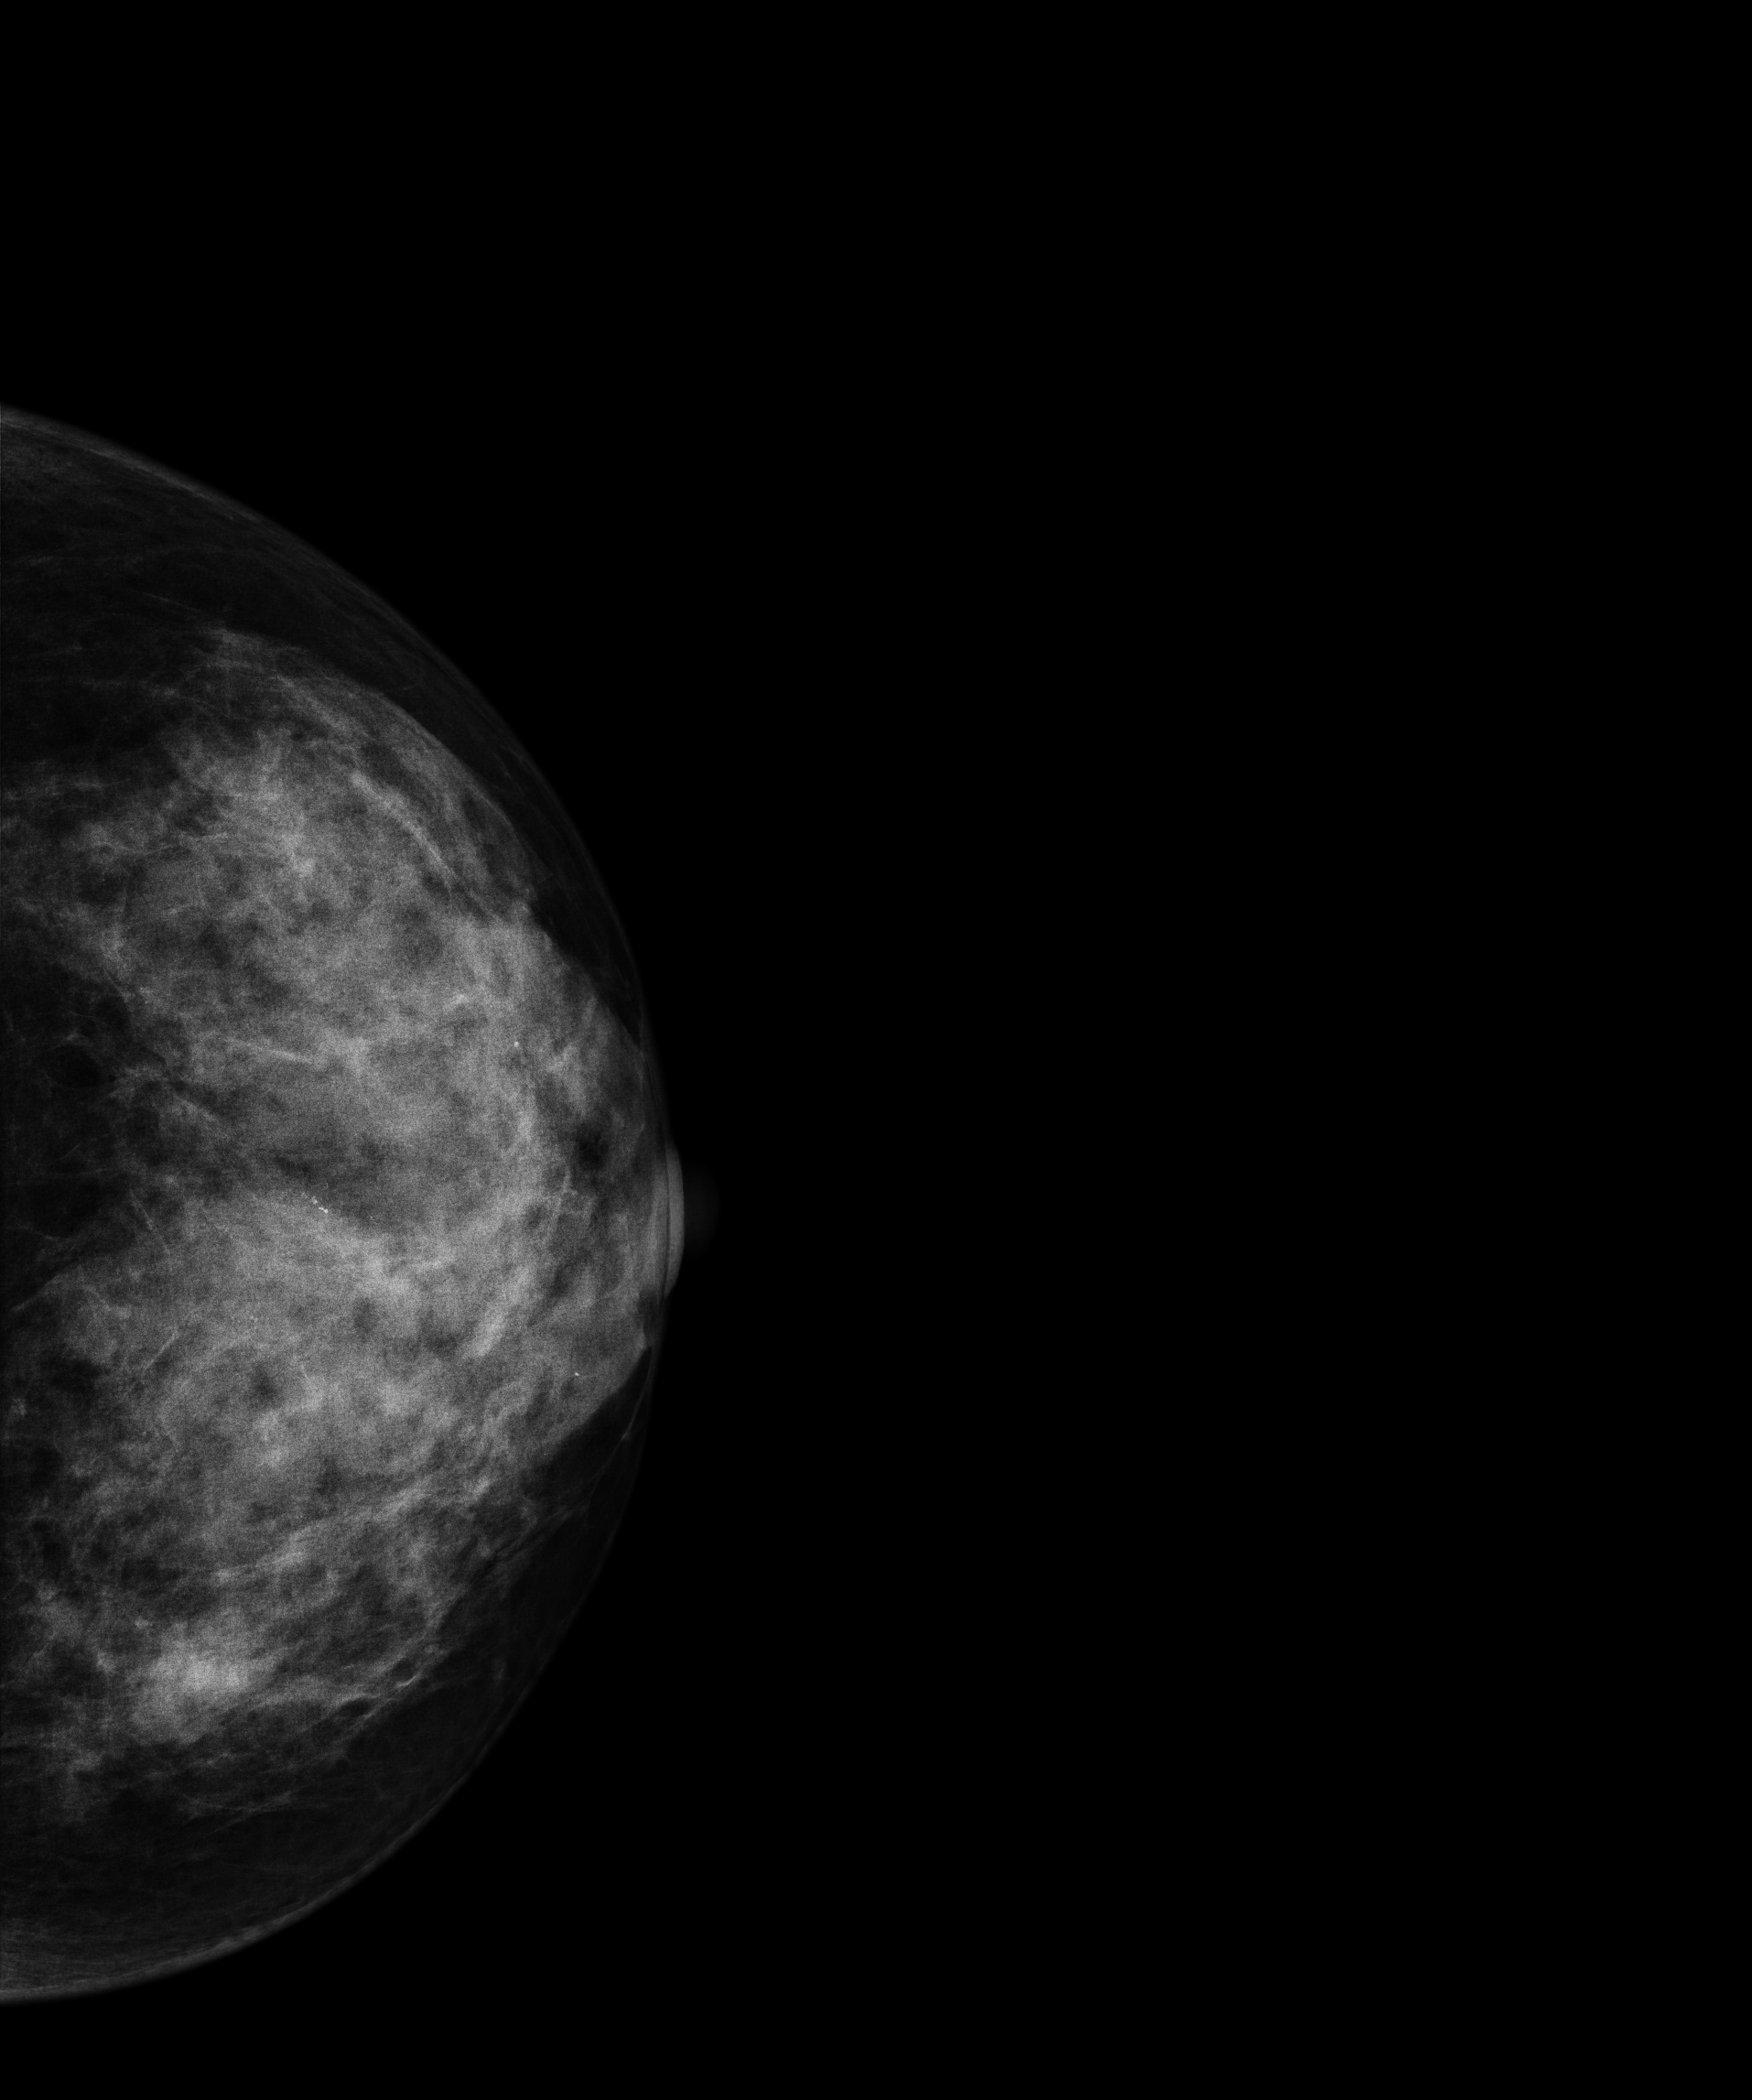
Digital mammography. Left breast, cranio-caudal projection. Patient age 52.
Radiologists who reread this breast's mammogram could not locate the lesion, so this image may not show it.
This breast has a mass and calcifications, biopsy-confirmed malignant.